Right-breast mammogram, MLO. 44 y/o patient.
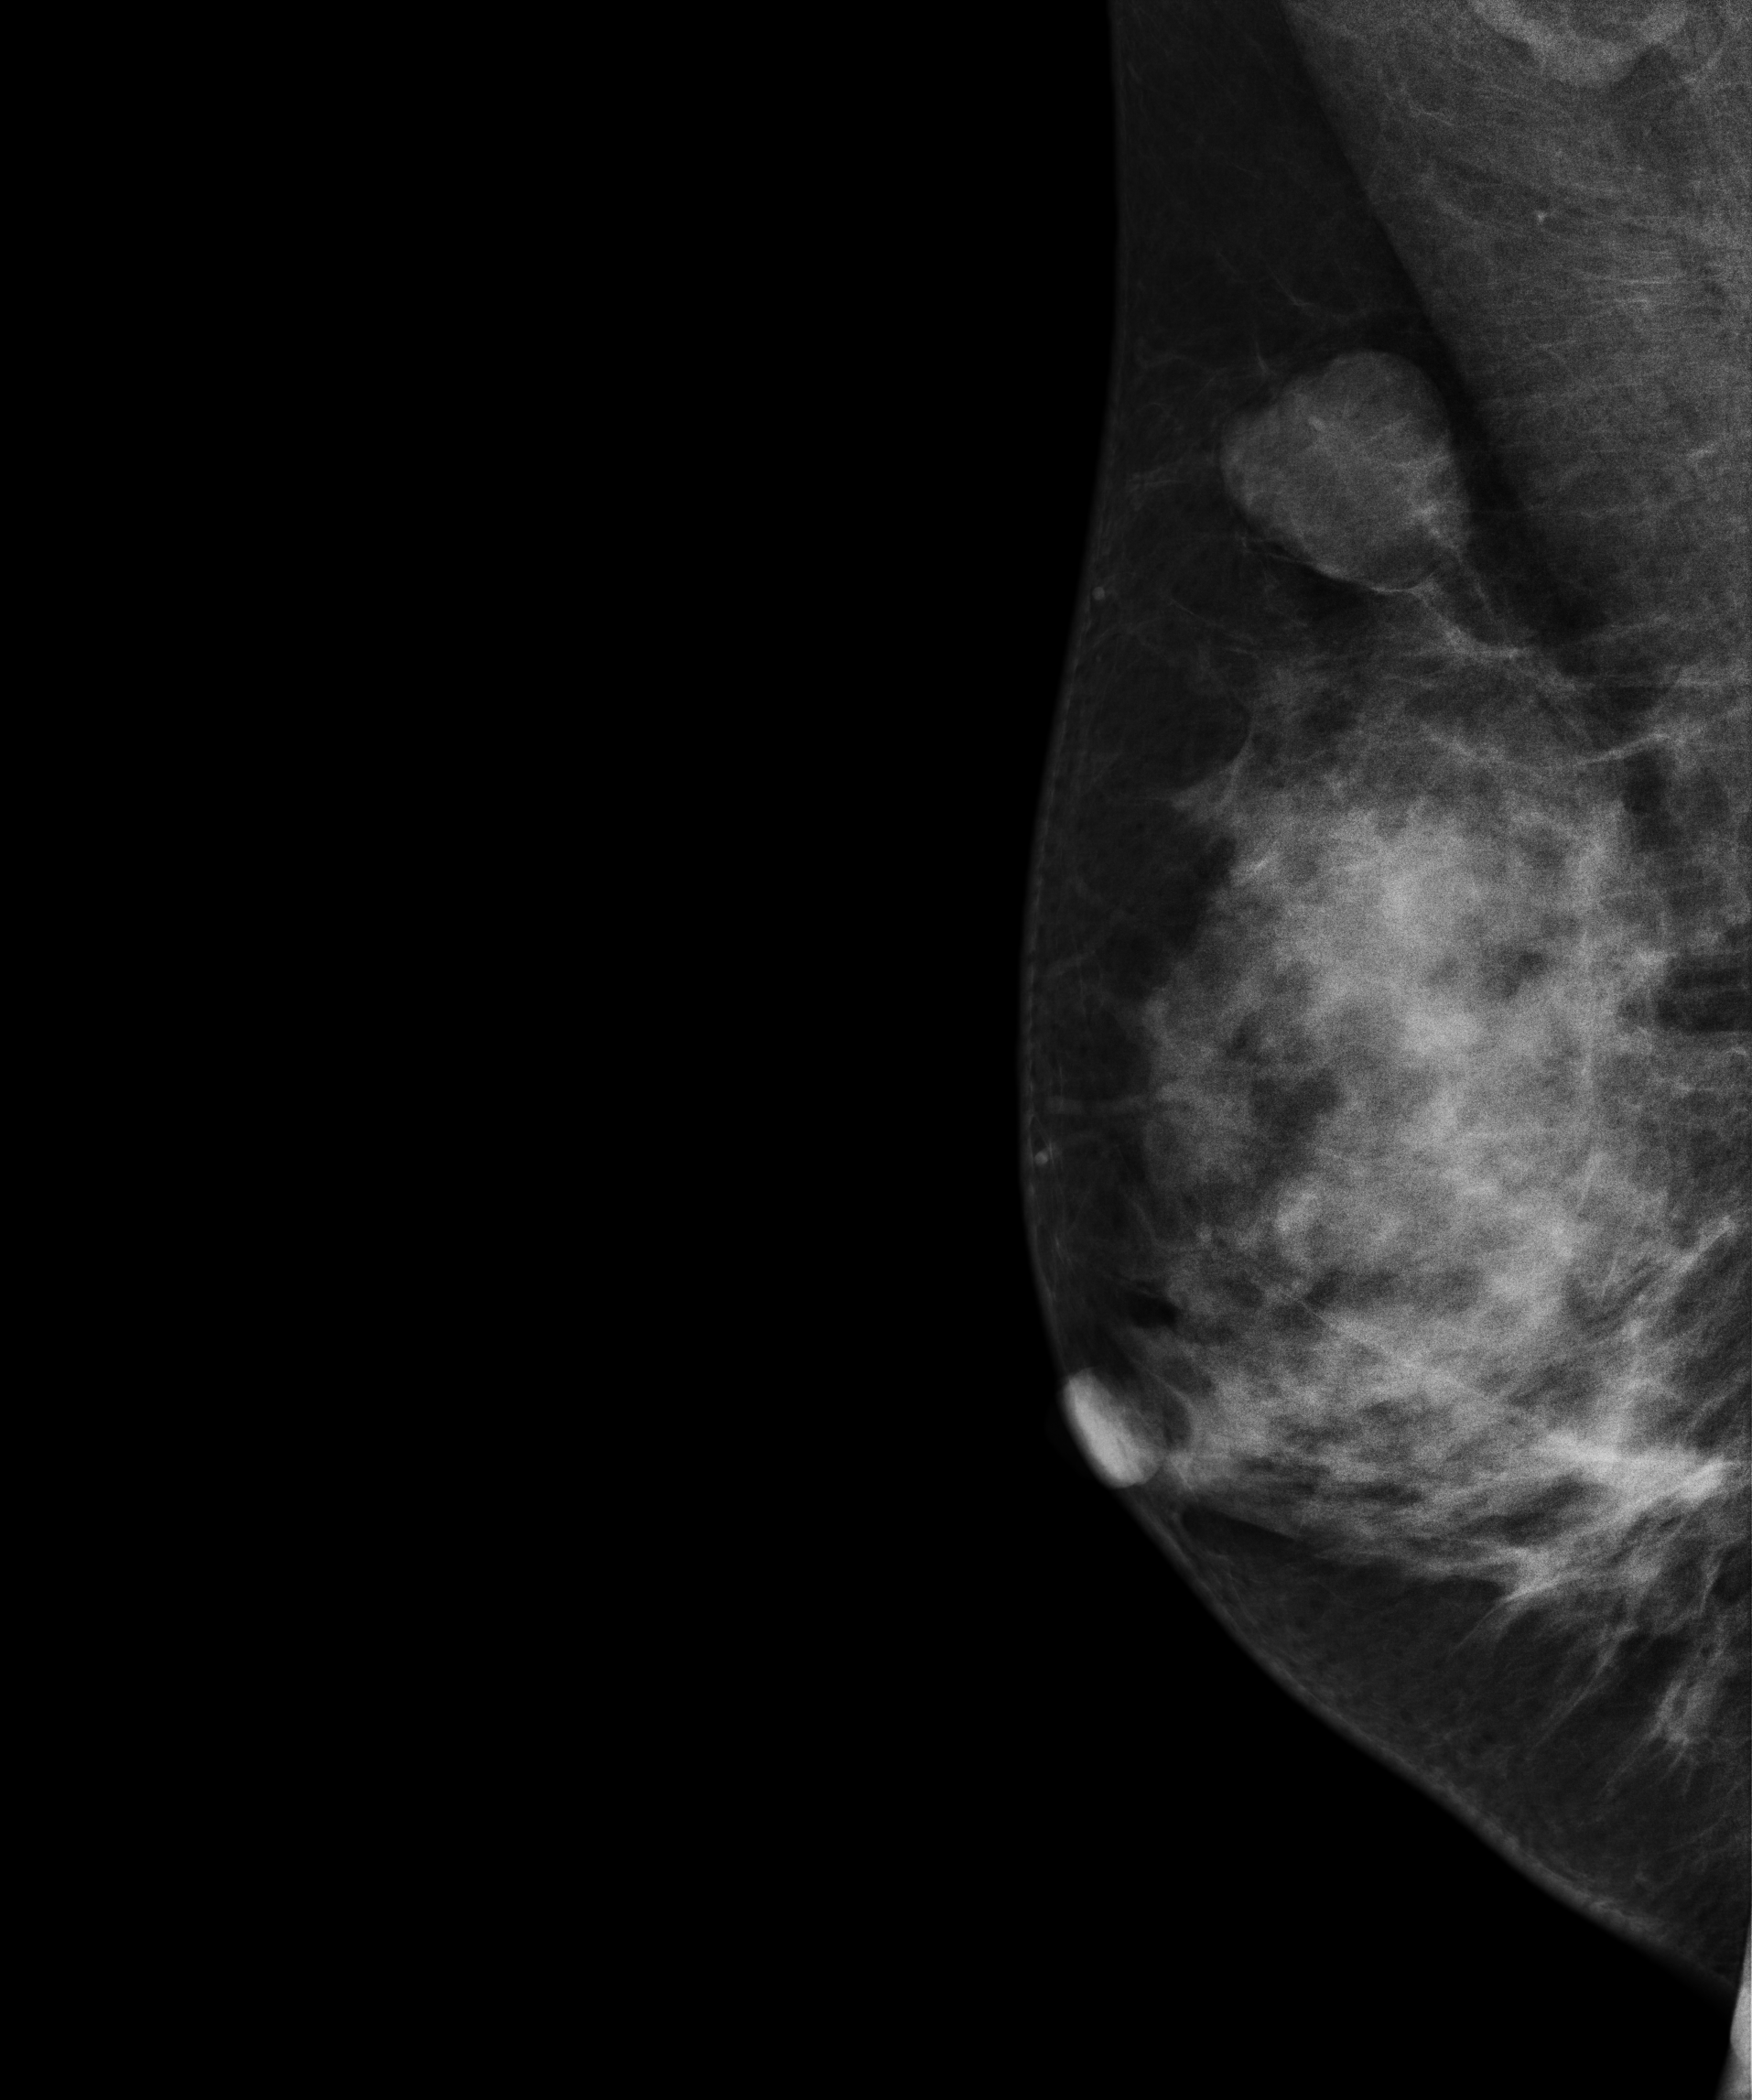
This breast has a mass, pathology-confirmed benign.